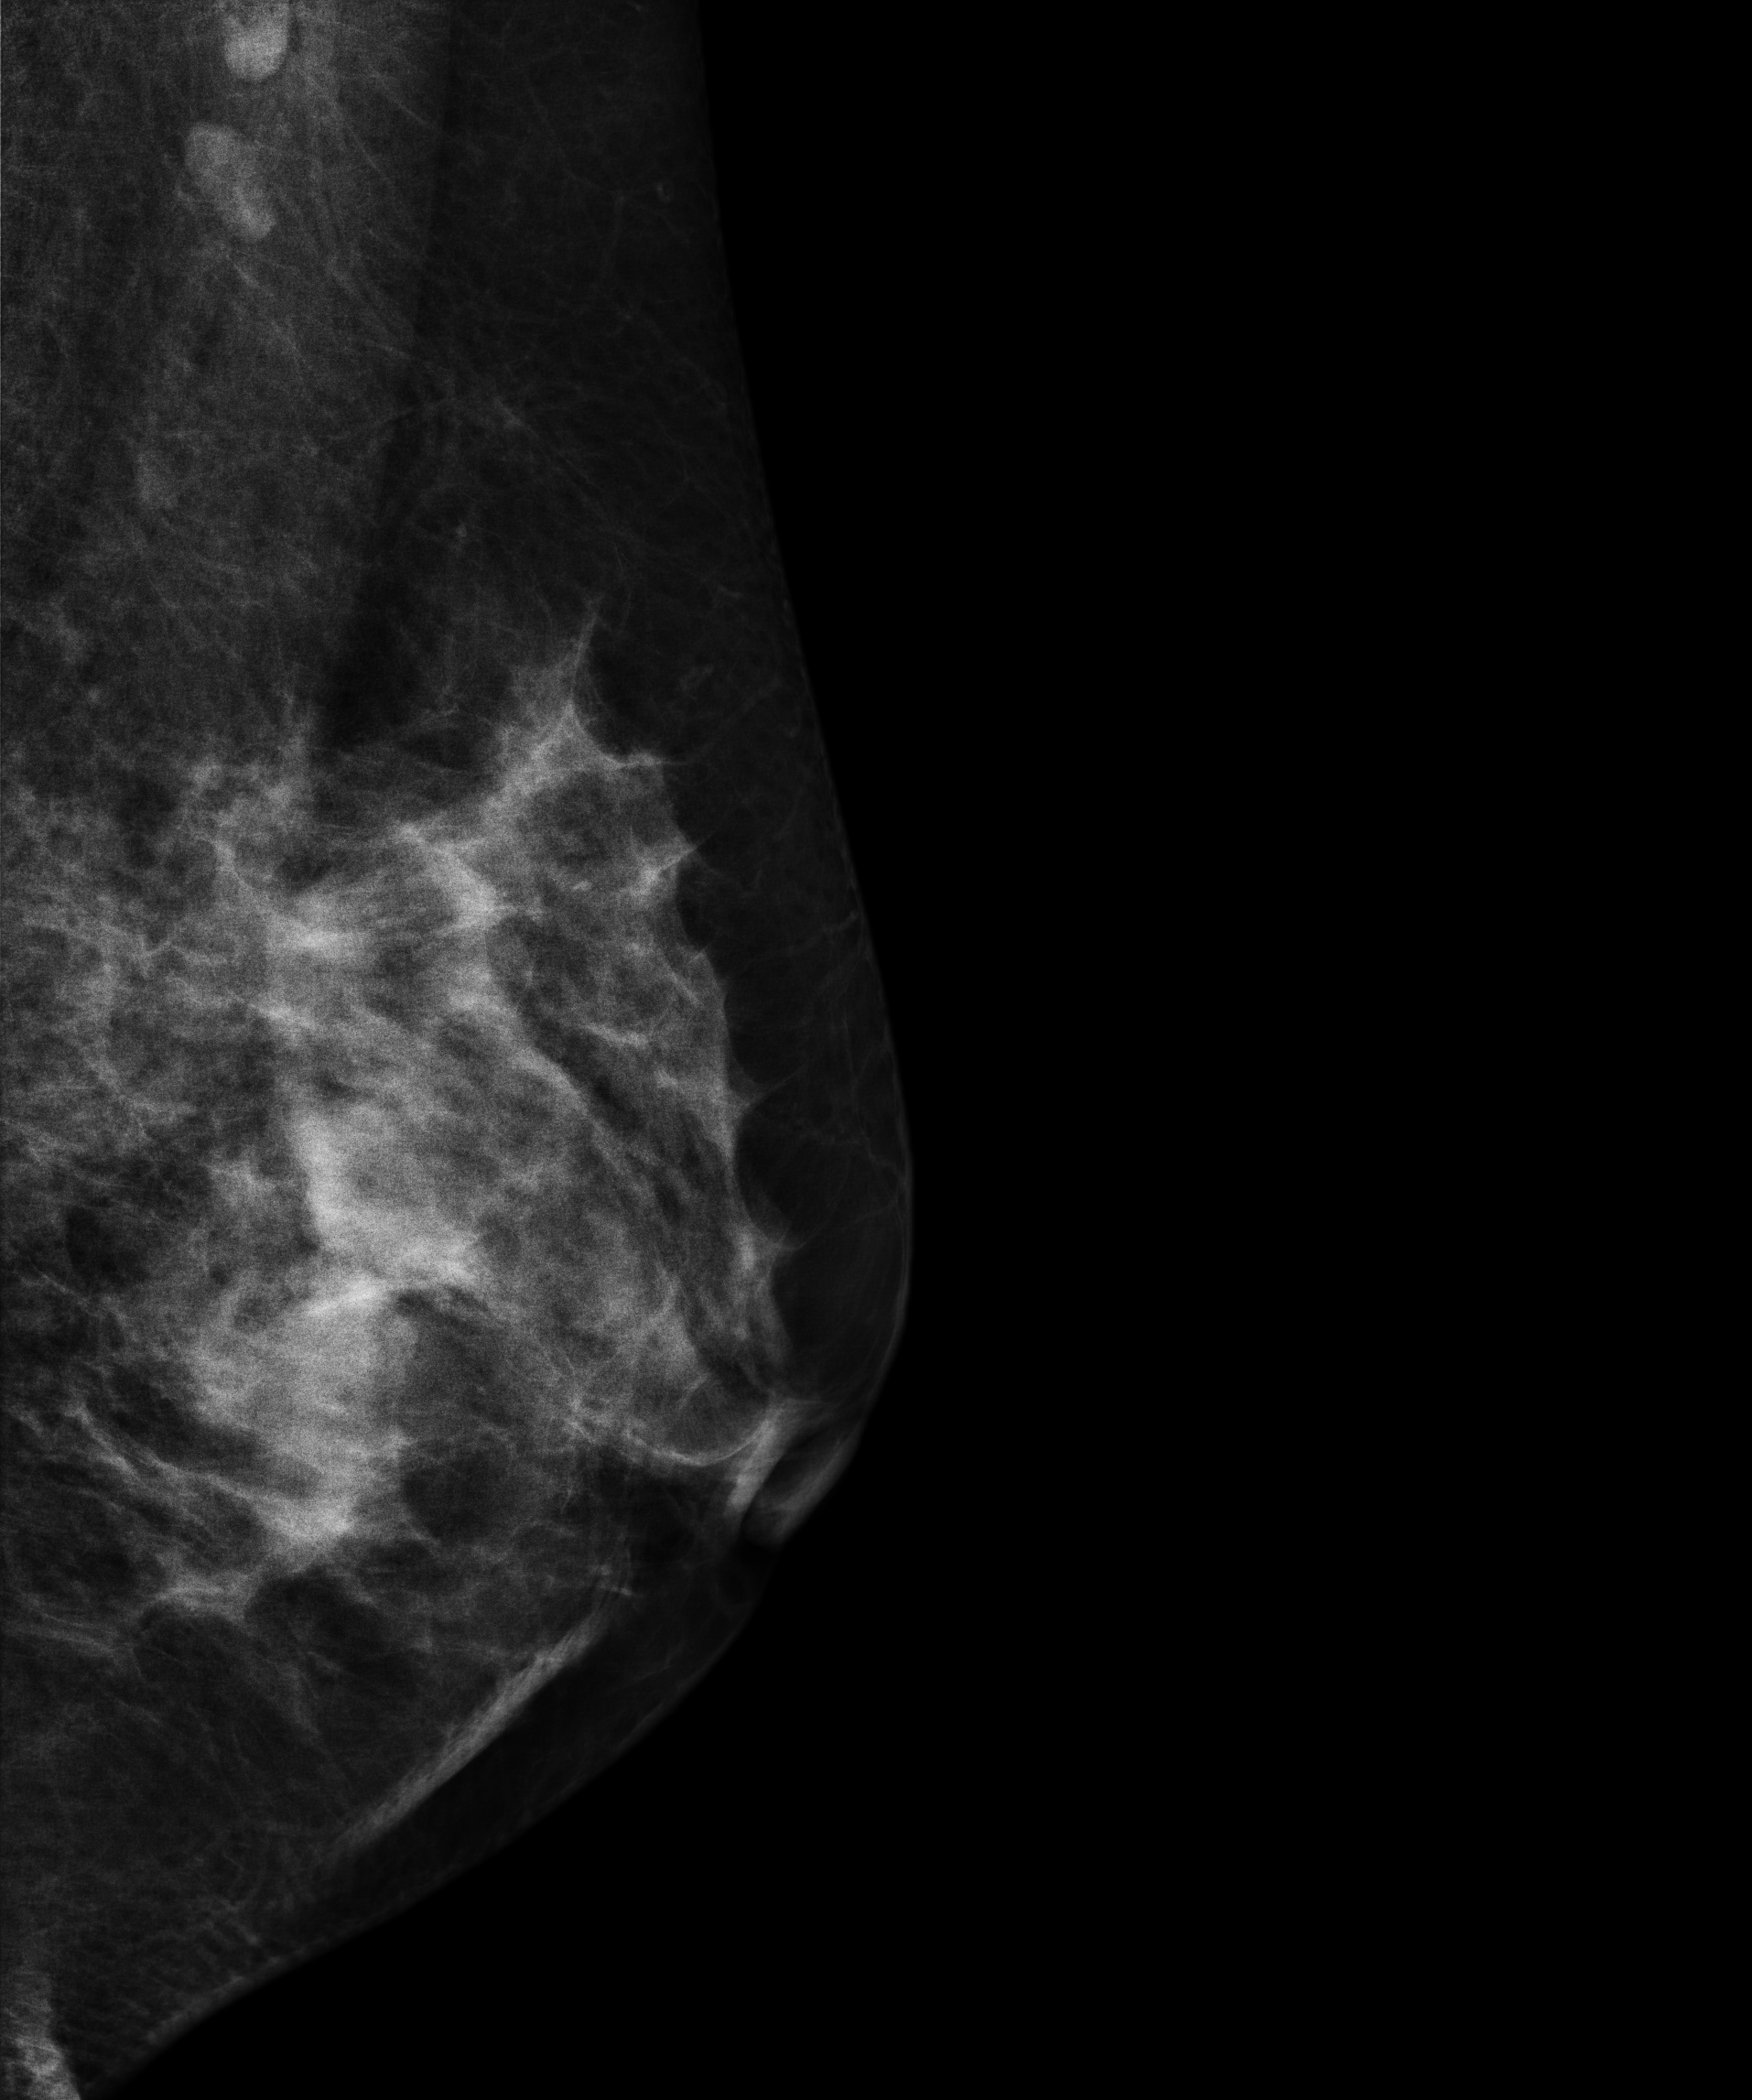
Left-breast mammogram, medio-lateral oblique. 29 y/o patient.
This breast has a mass, biopsy-confirmed malignant. Molecular subtype: triple-negative.